Left-breast mammogram, MLO. Patient age 59.
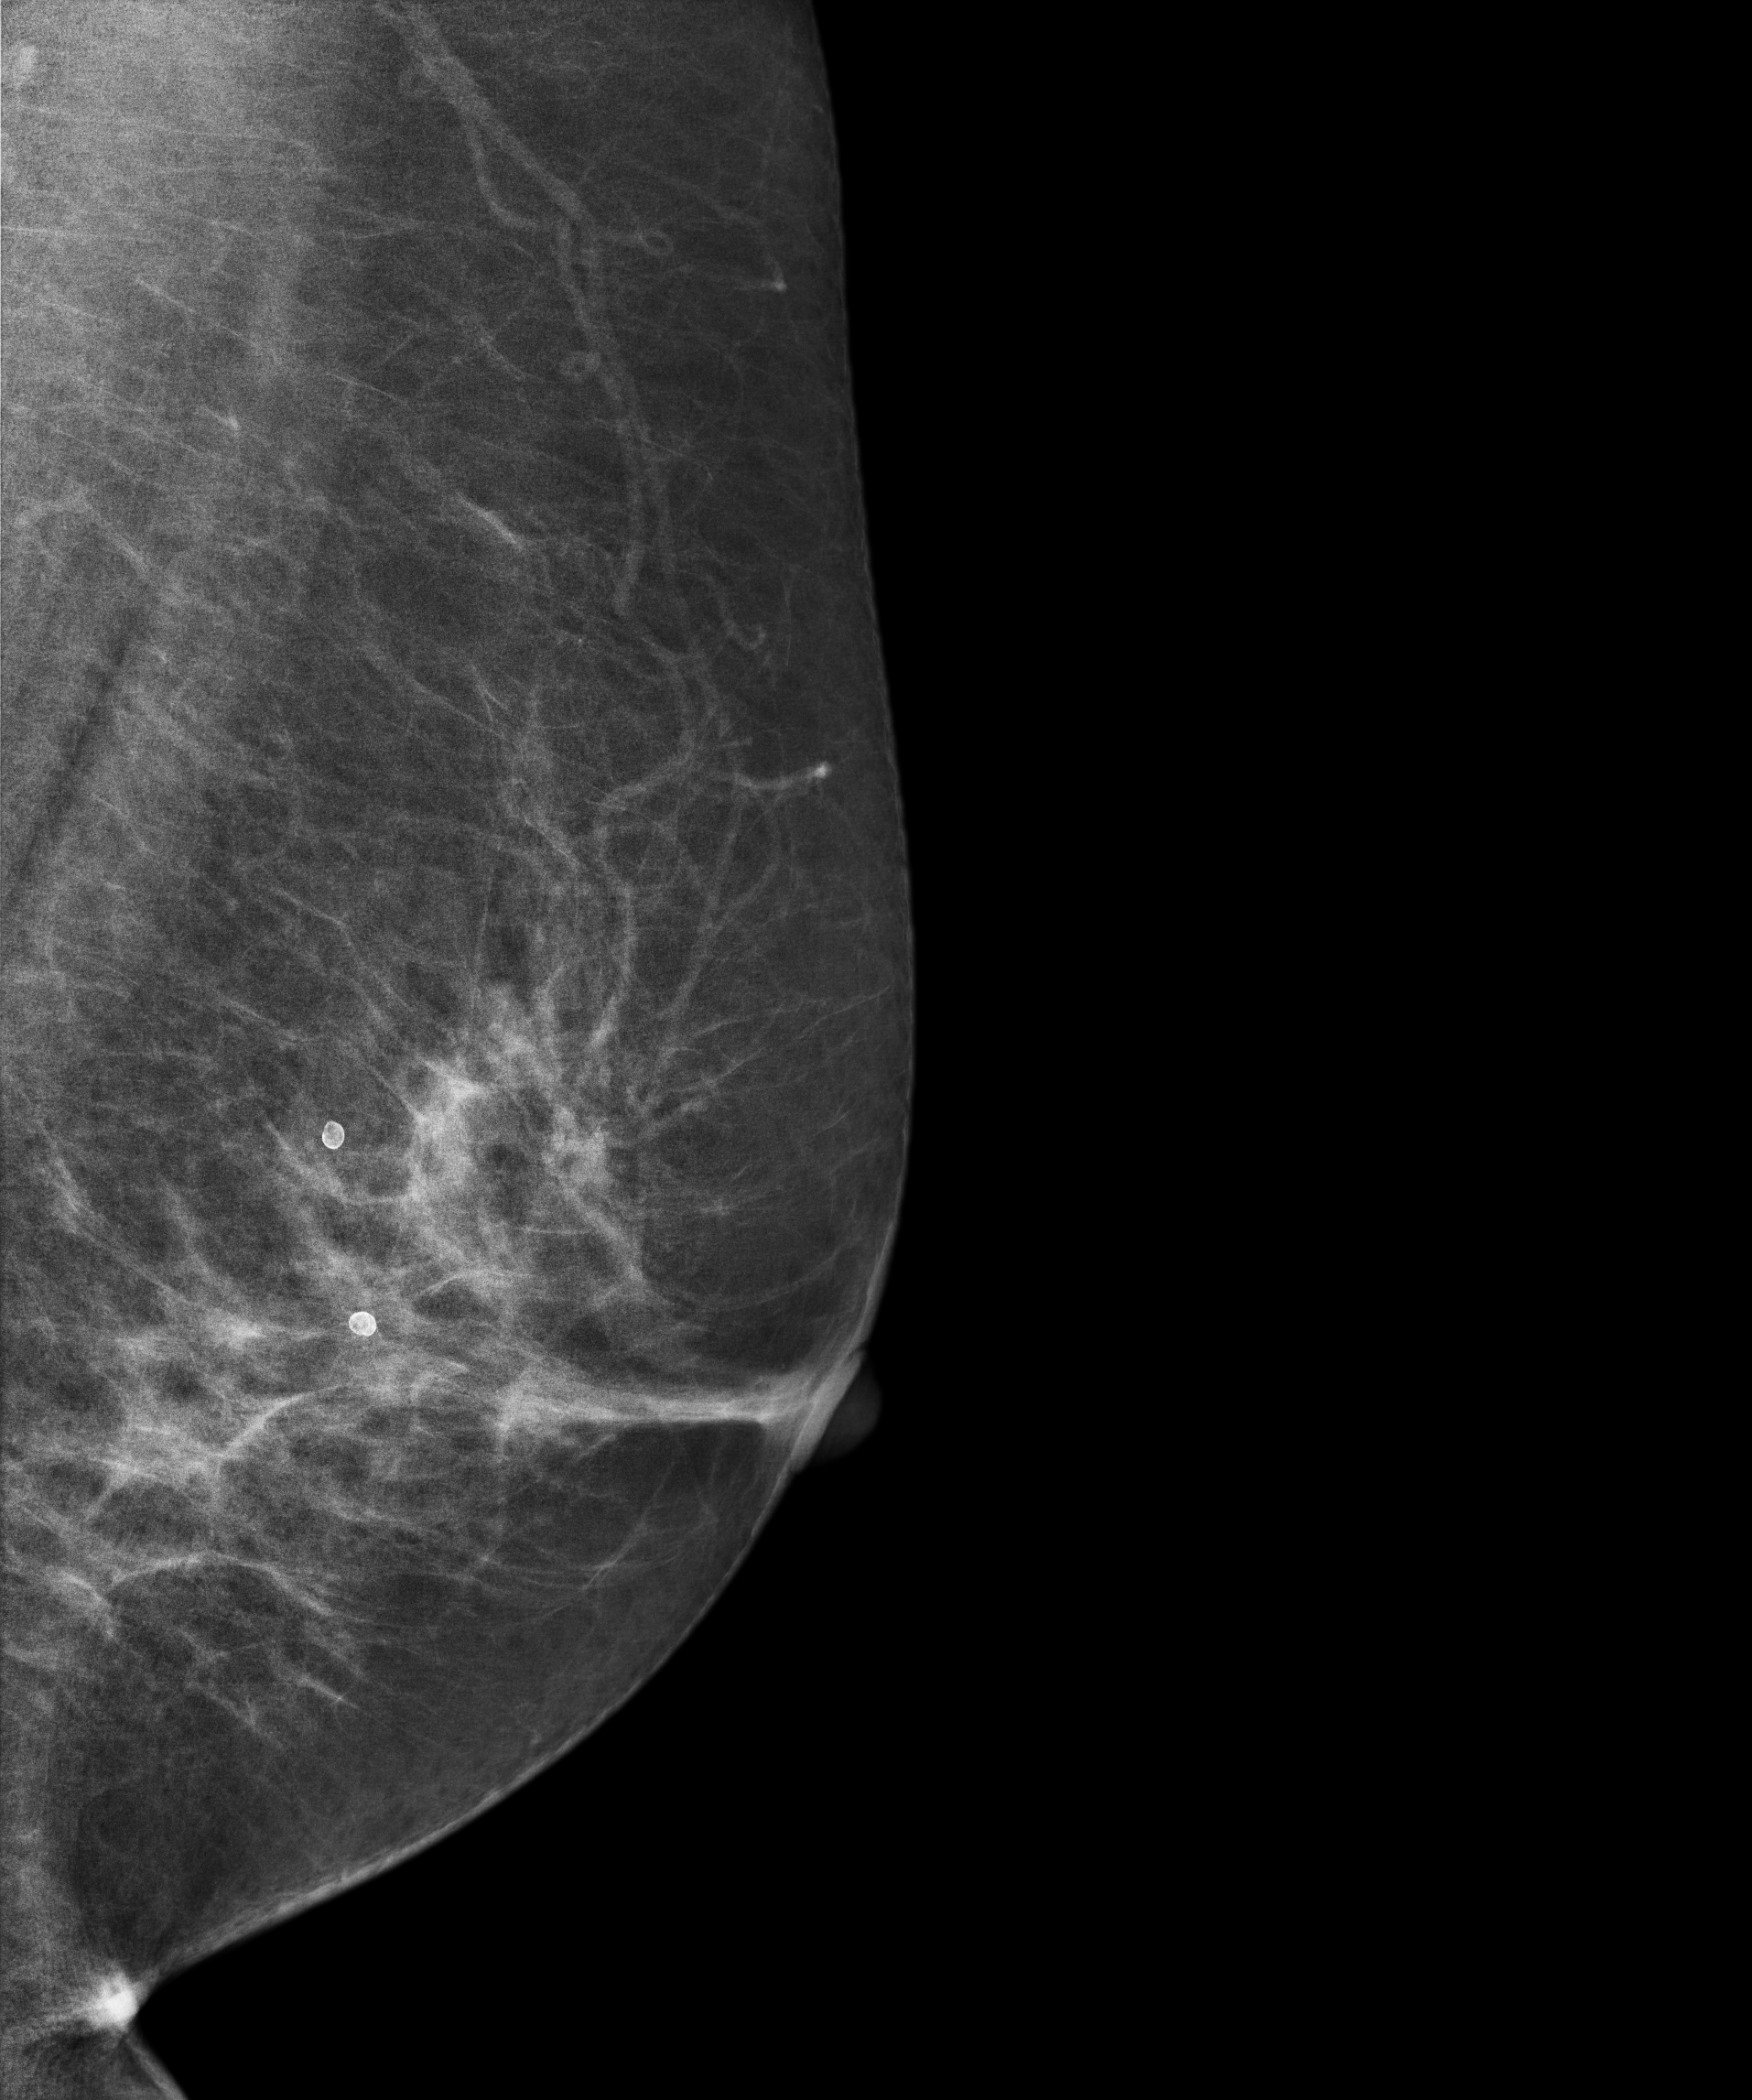
Contralateral breast — no documented abnormality on this side.